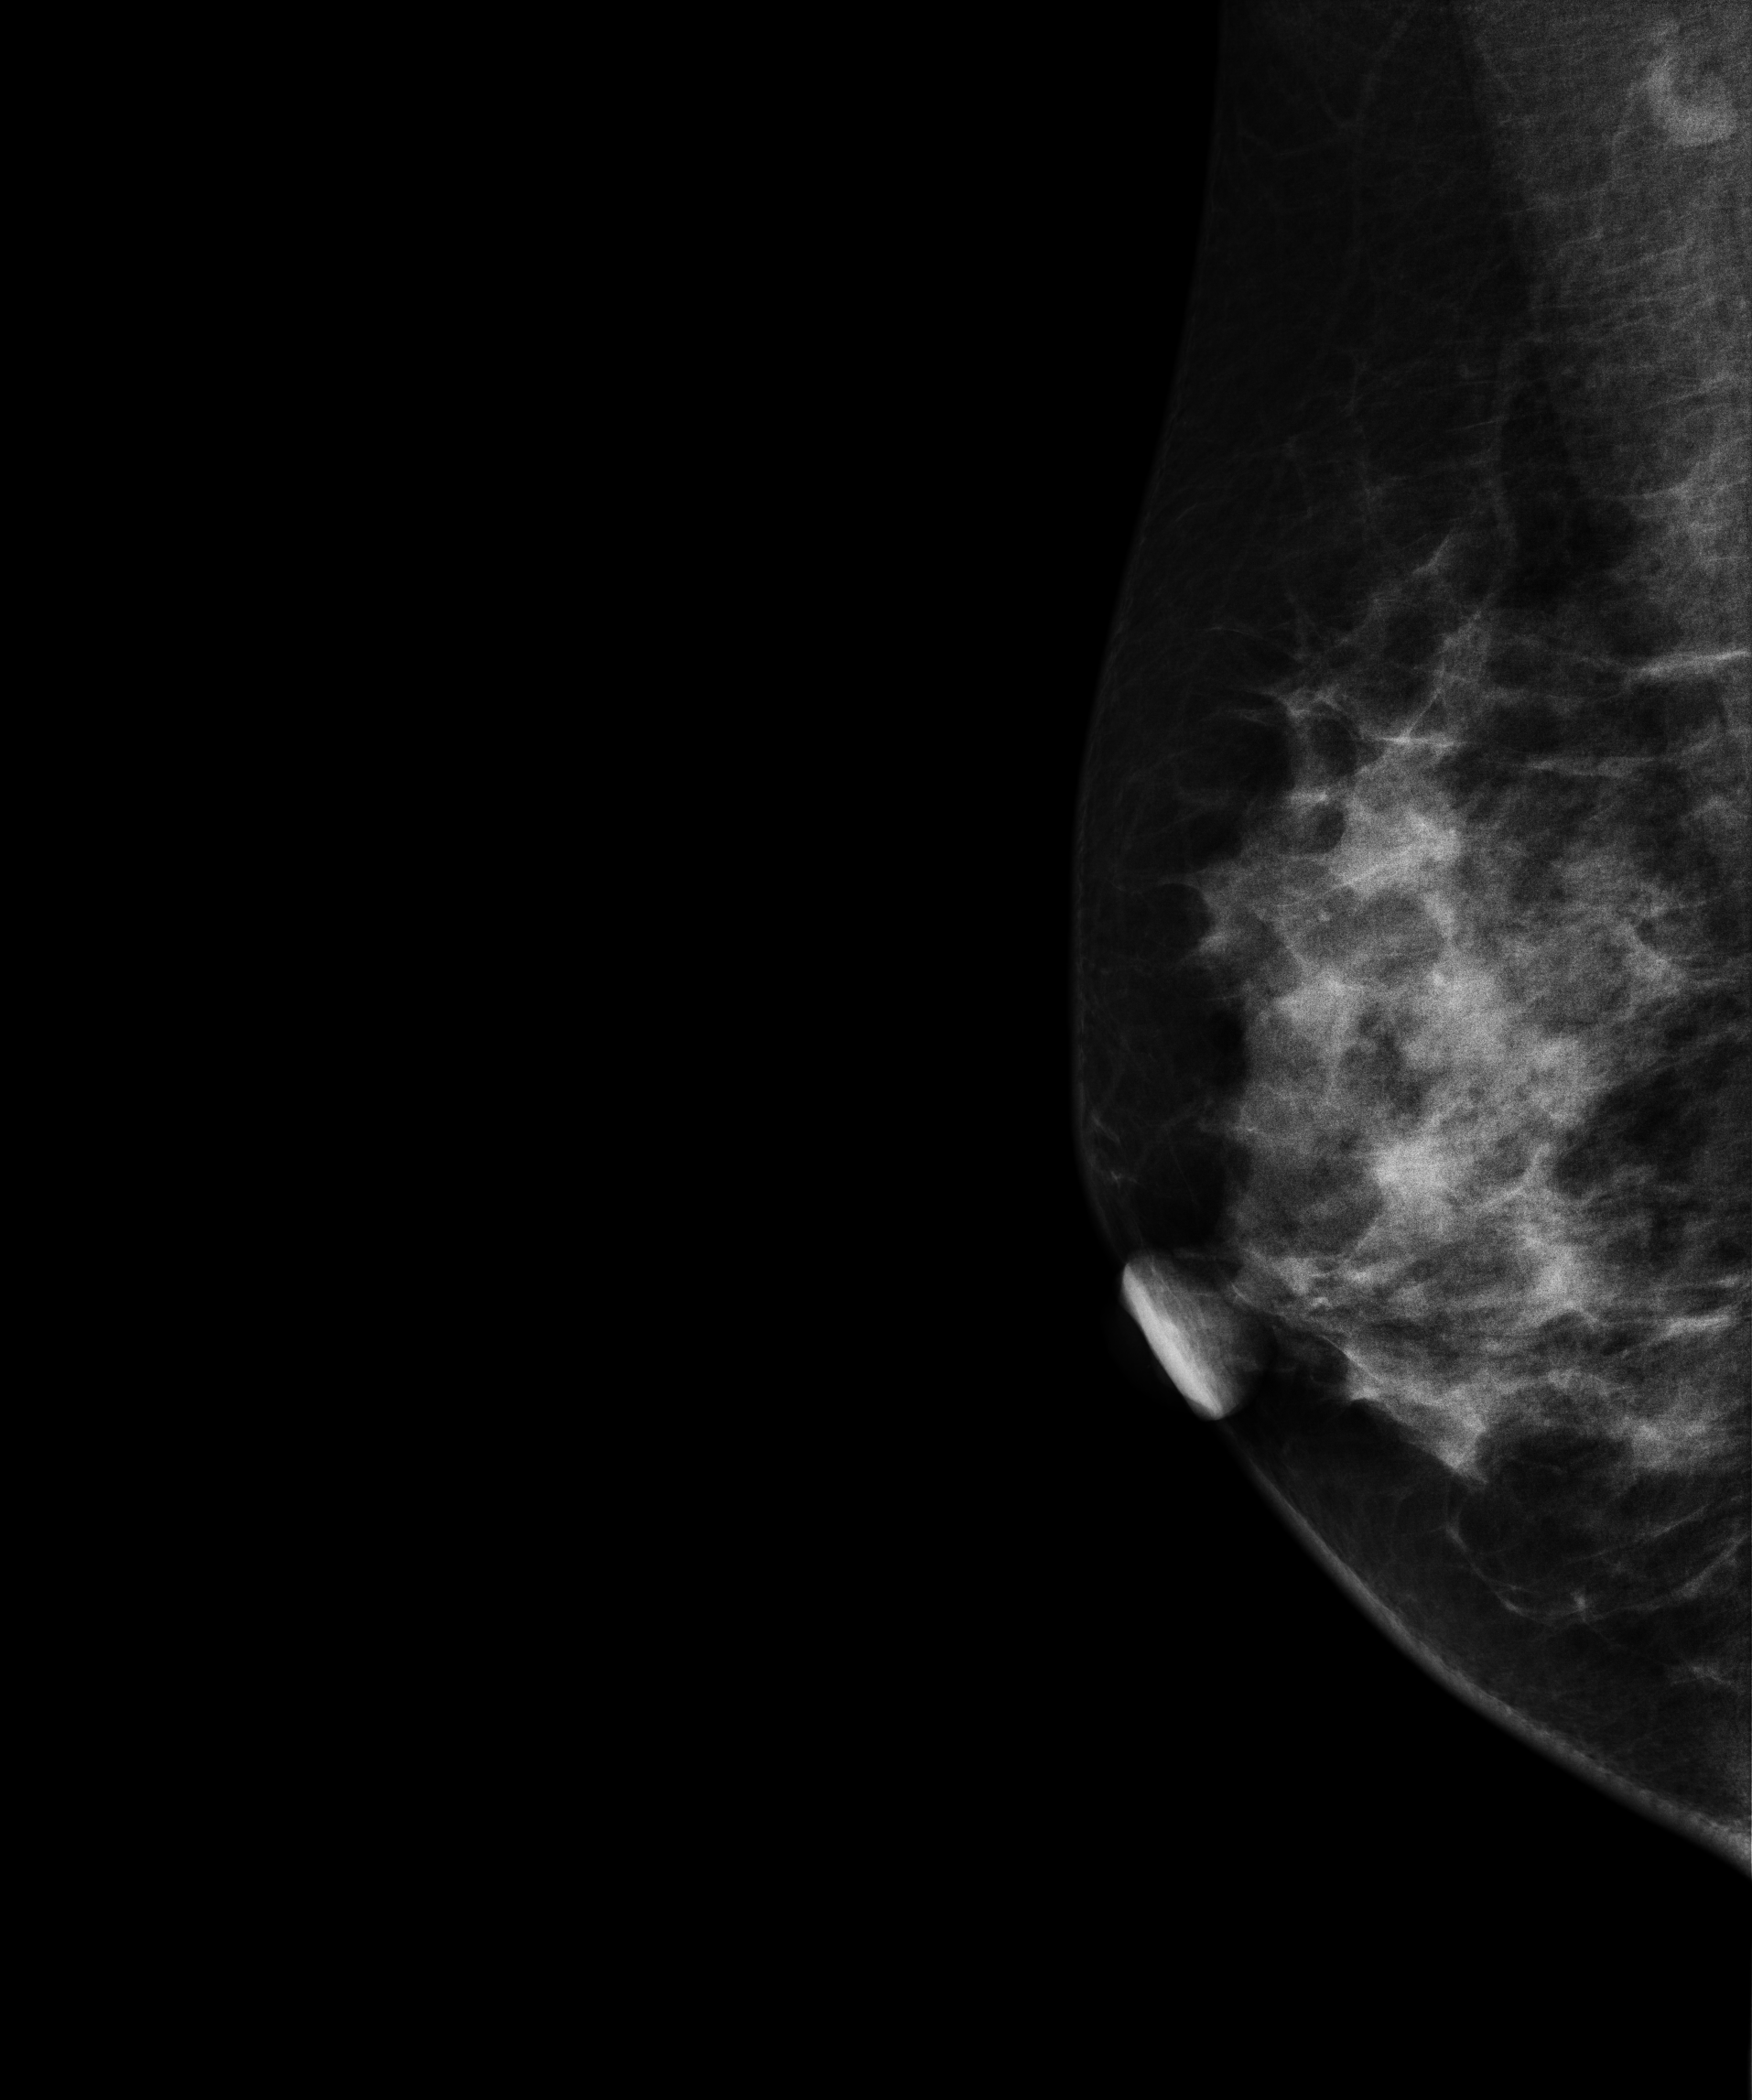
Mammogram, right breast, MLO view. Patient age 39.
Contralateral breast — no documented abnormality on this side.